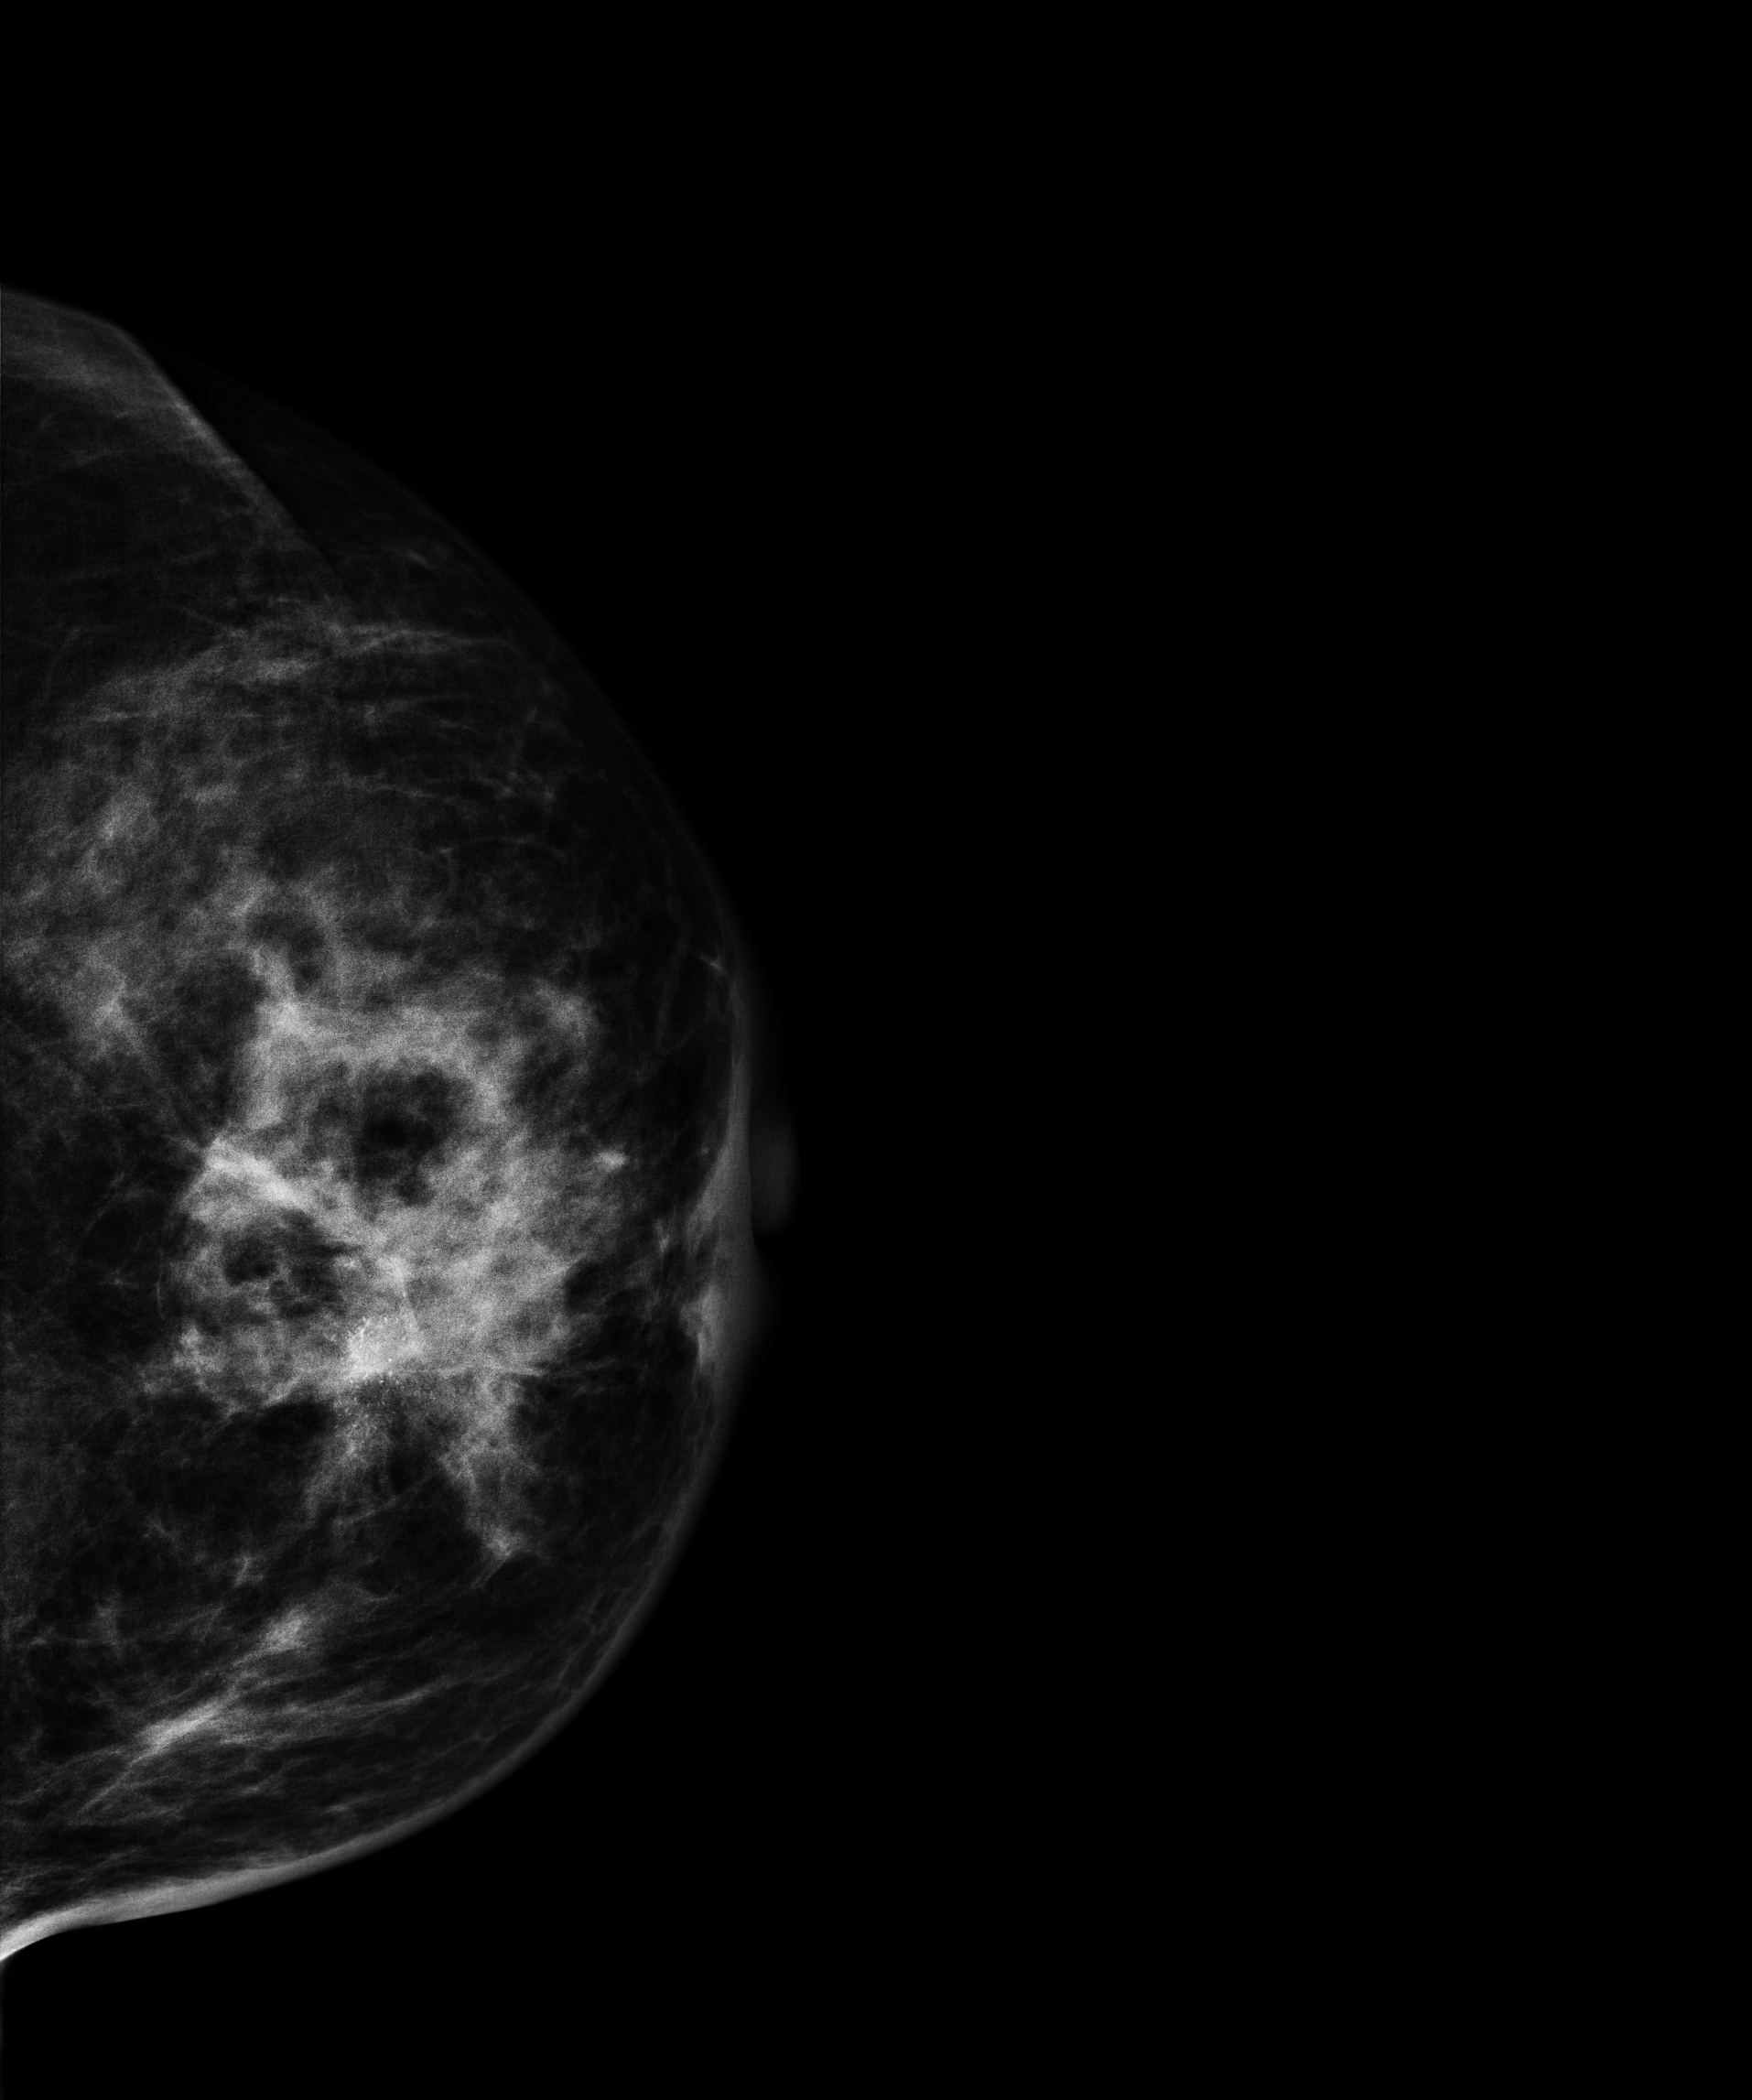
Left-breast mammogram, cranio-caudal. 57-year-old patient.
This breast has a mass and calcifications, biopsy-confirmed malignant. Molecular subtype: luminal B.